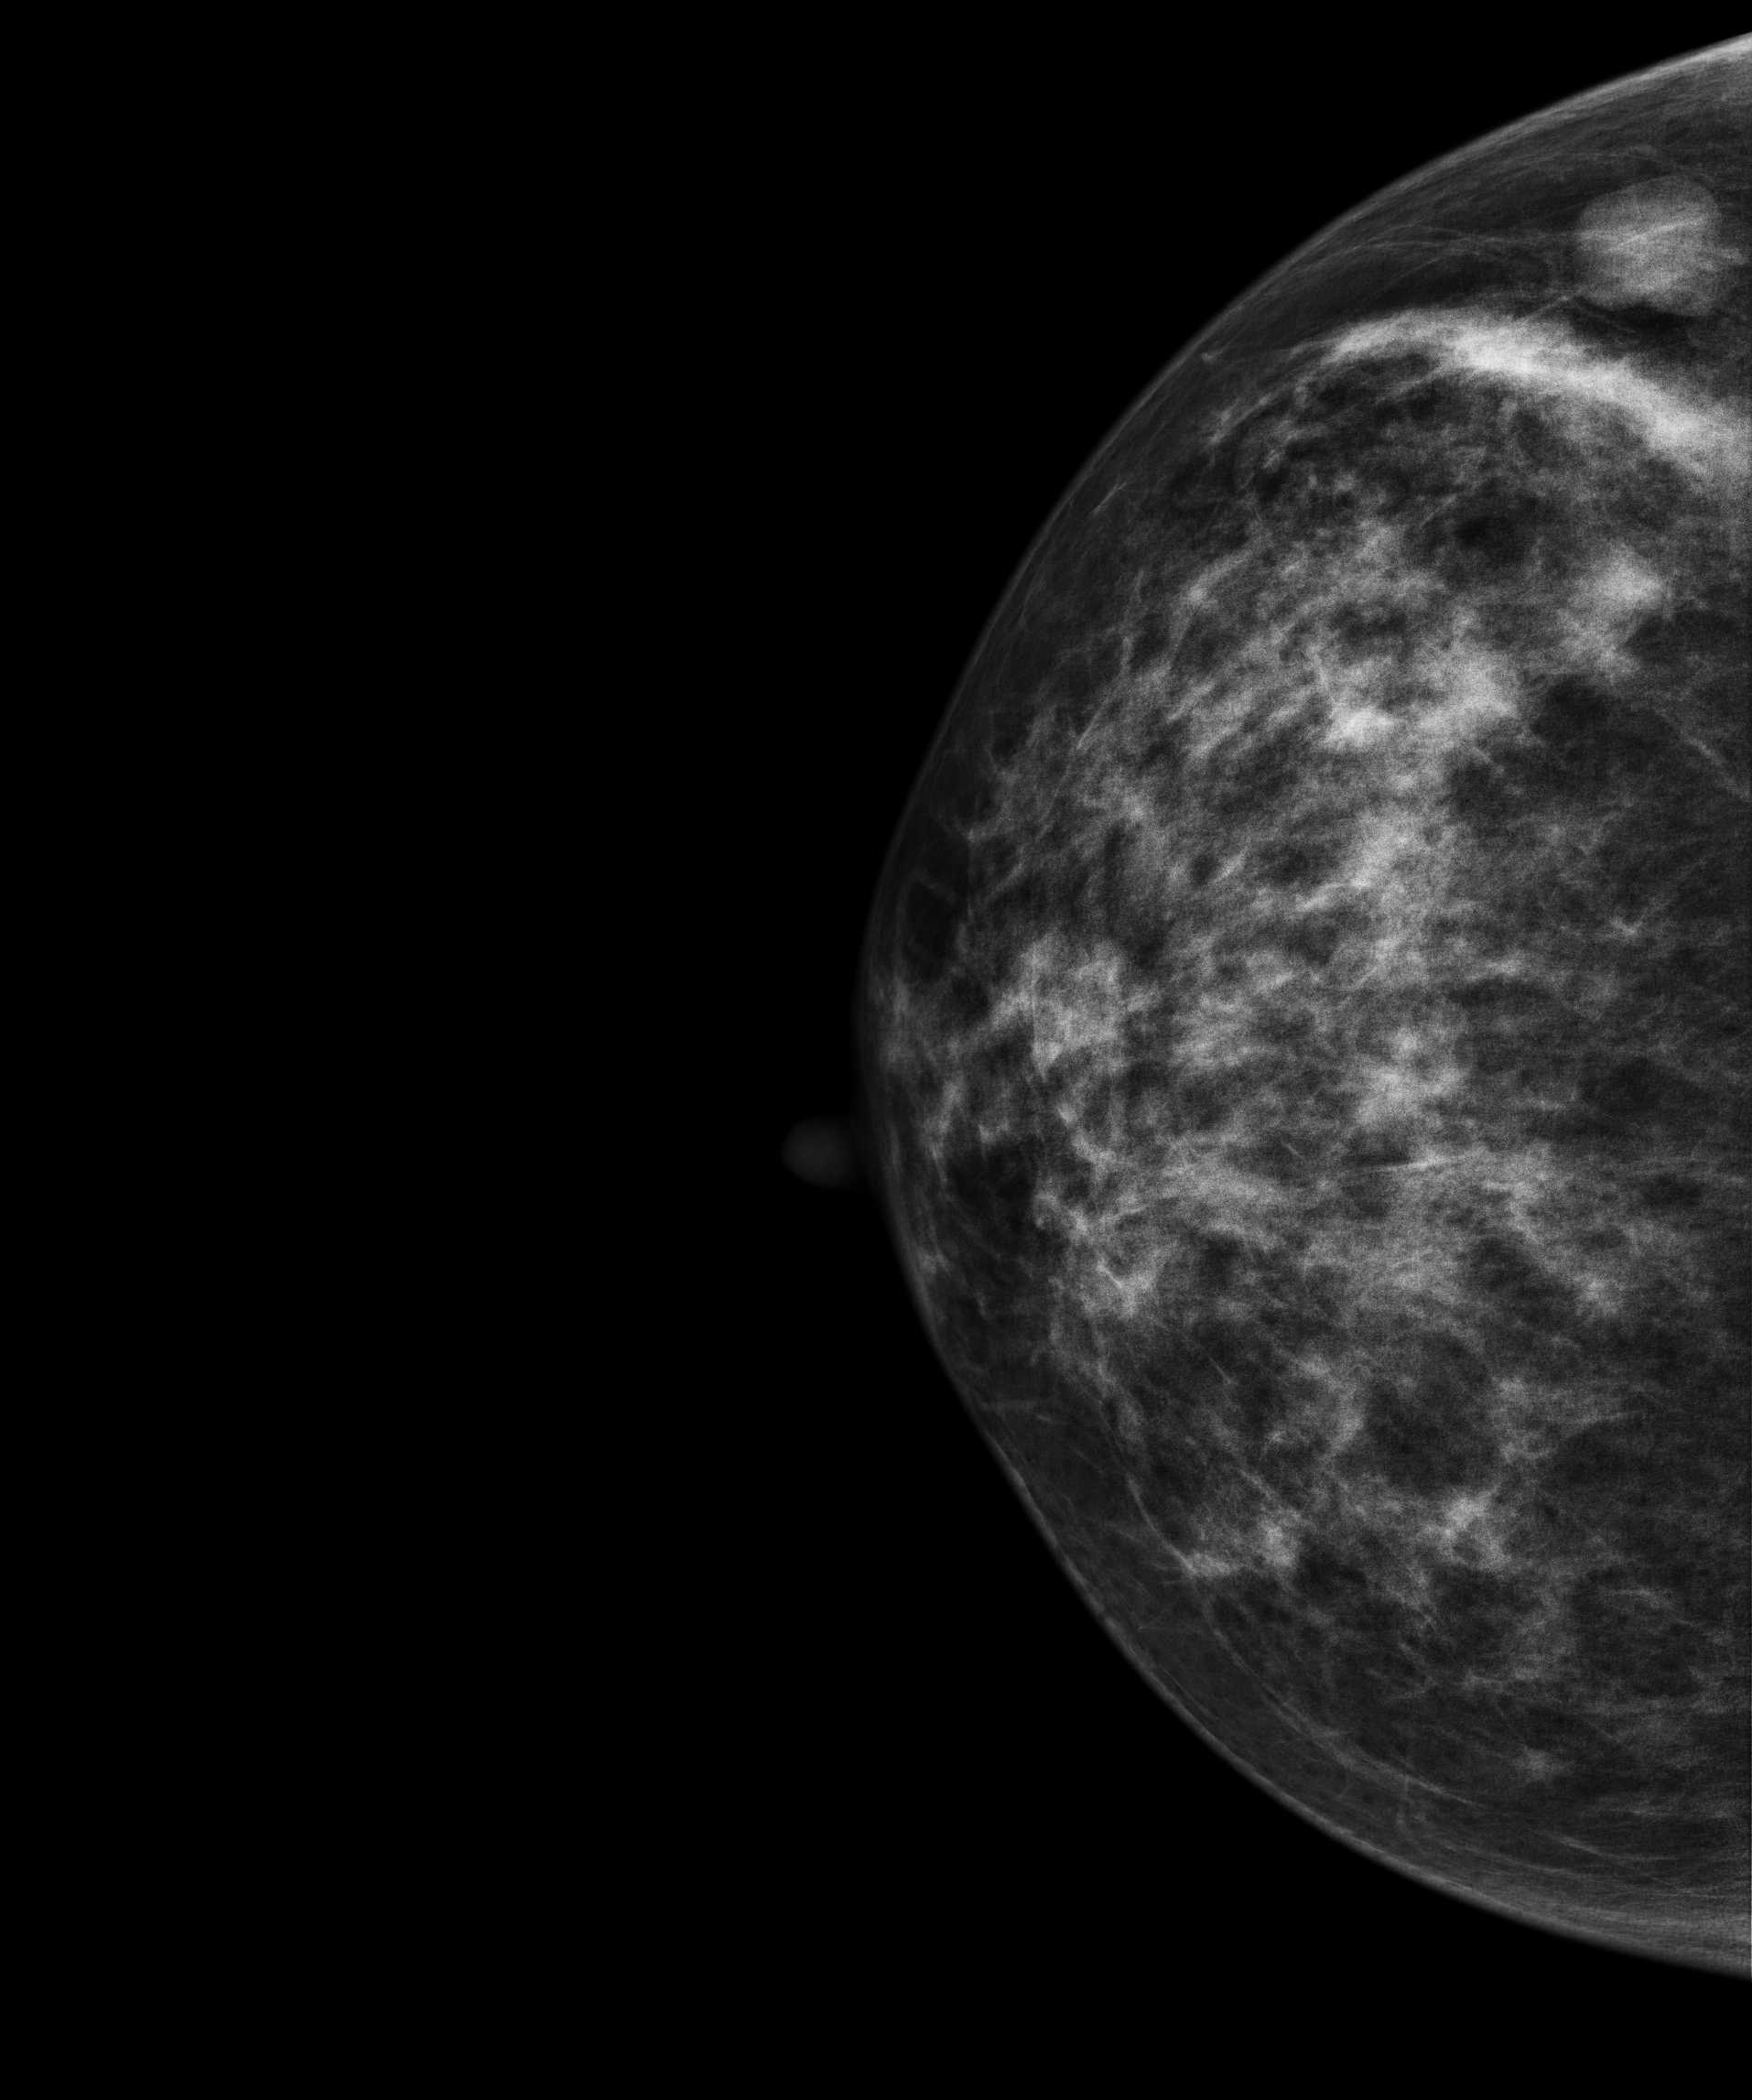
Right-breast mammogram, CC. Patient age 38.
This breast has a mass, histologically confirmed benign.